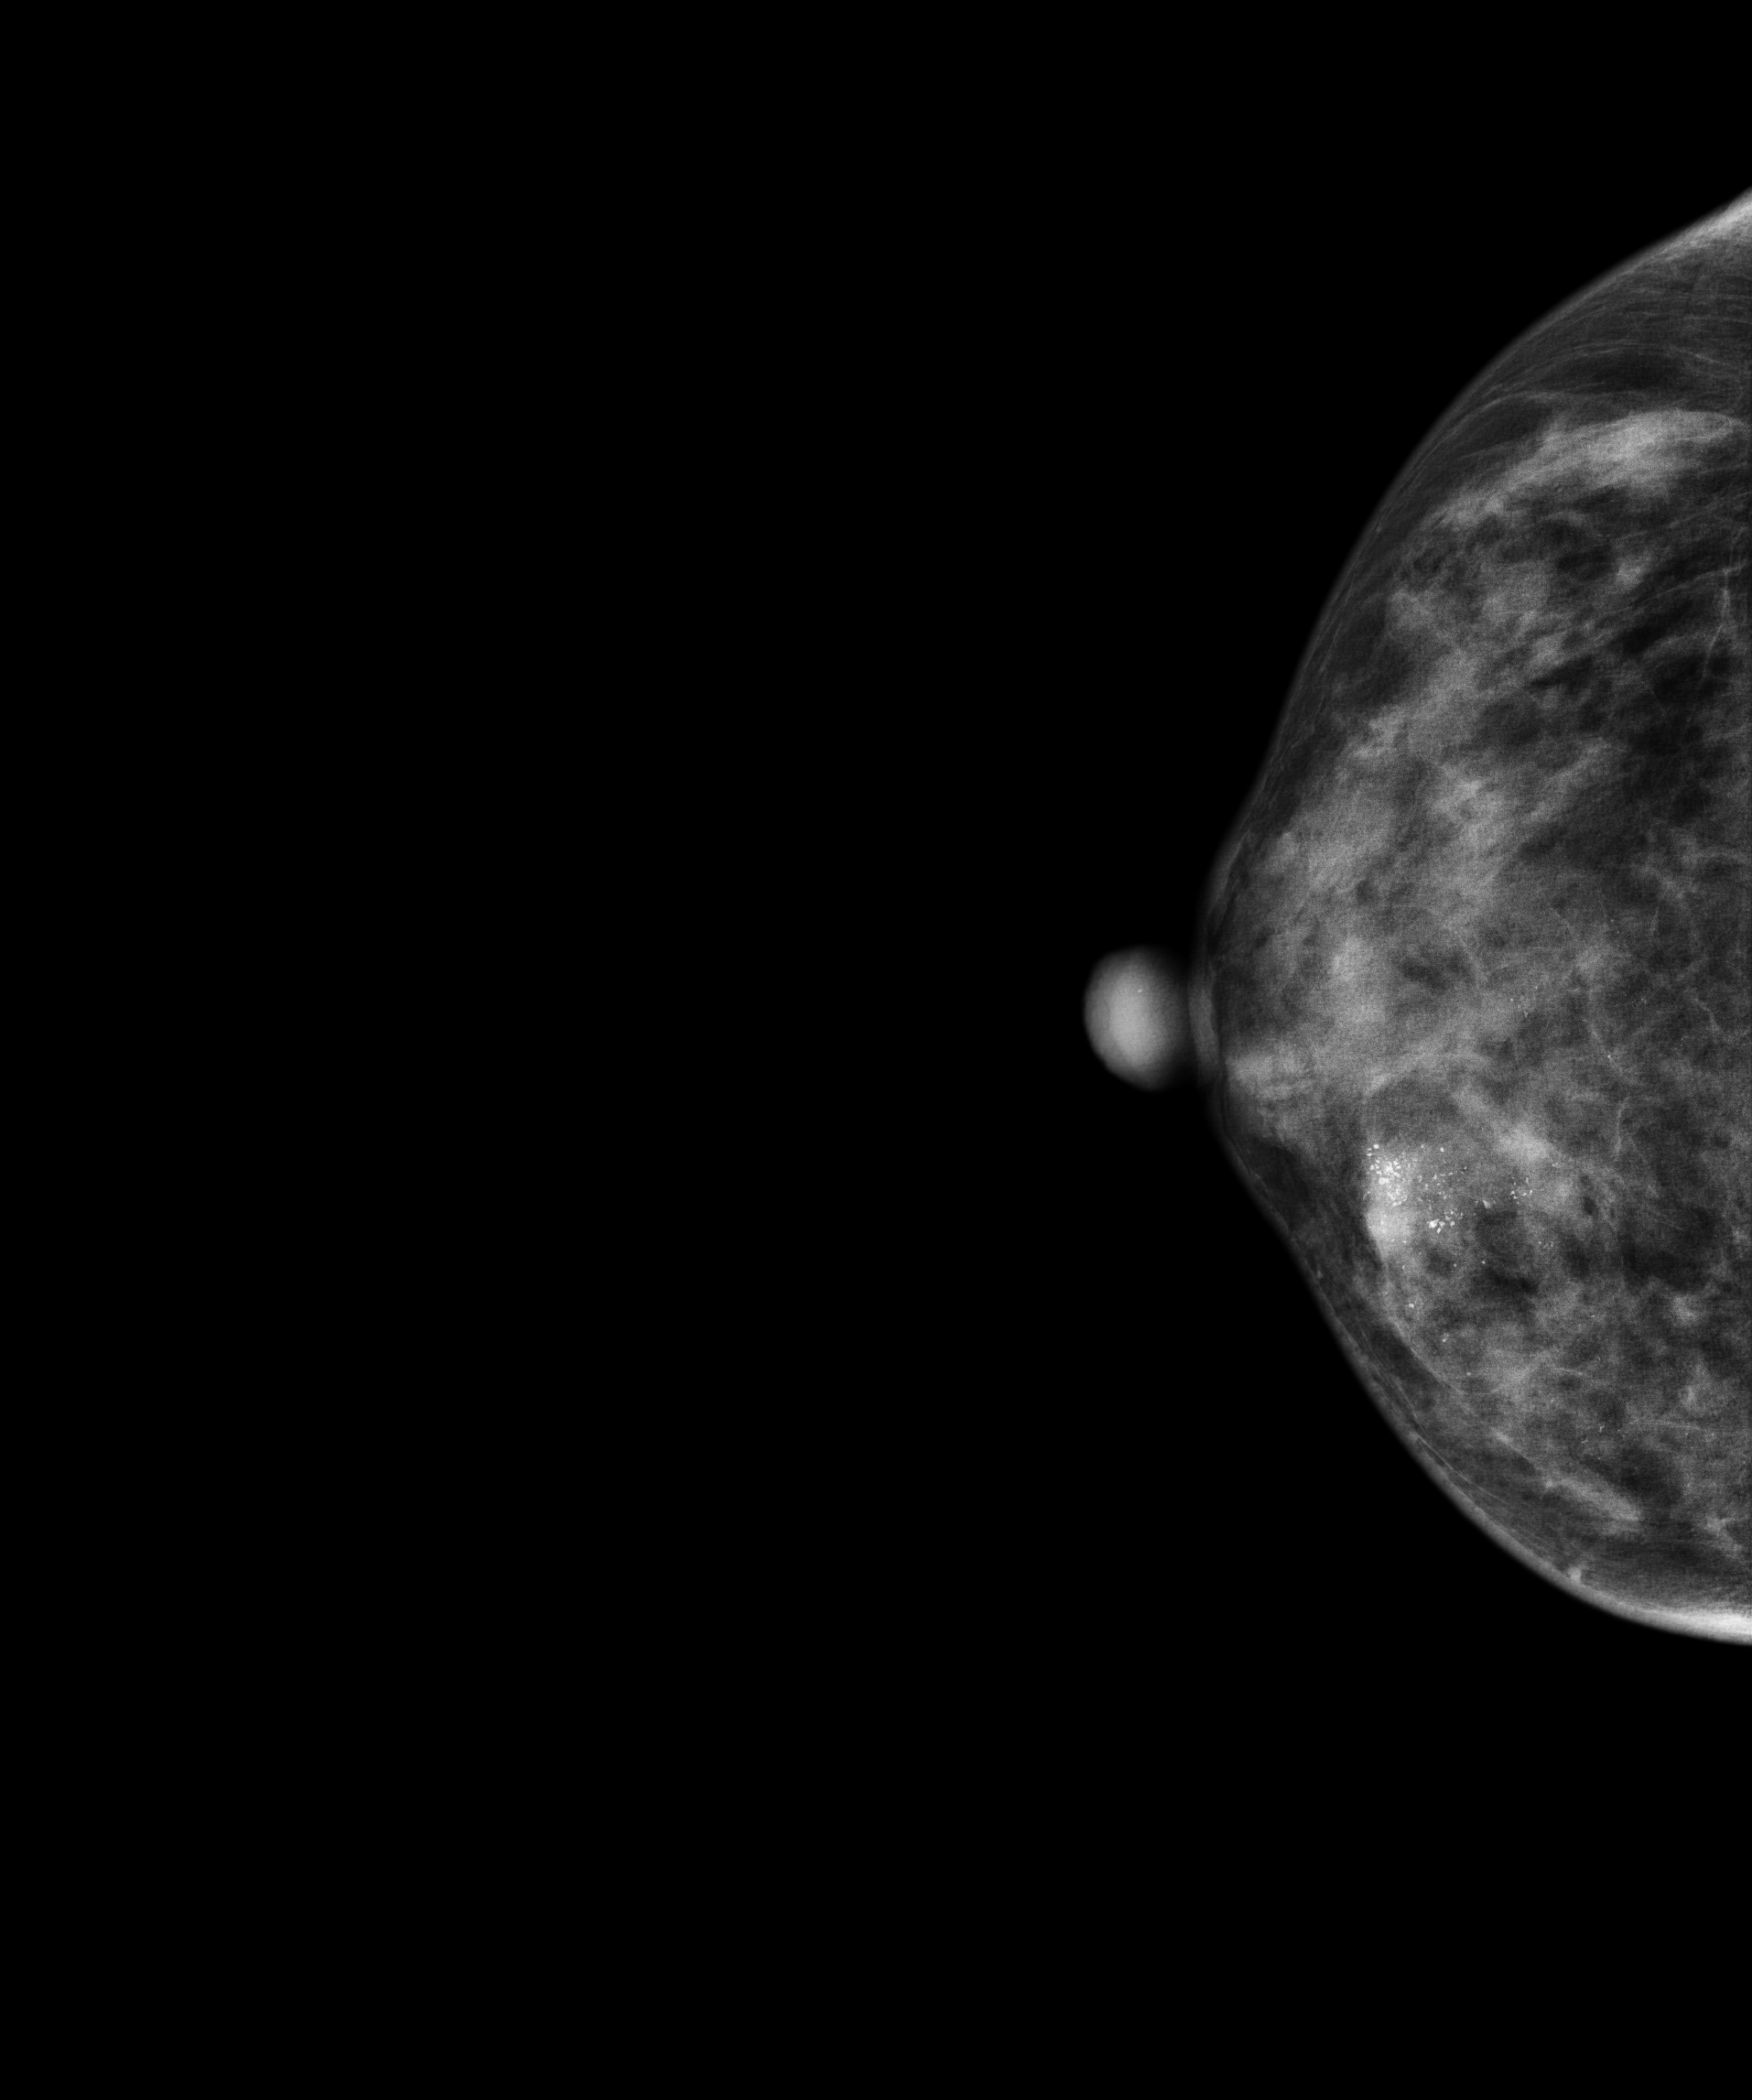
Digital mammography. Right breast, CC projection. 48-year-old patient.
This breast has a mass and calcifications, histologically confirmed malignant.